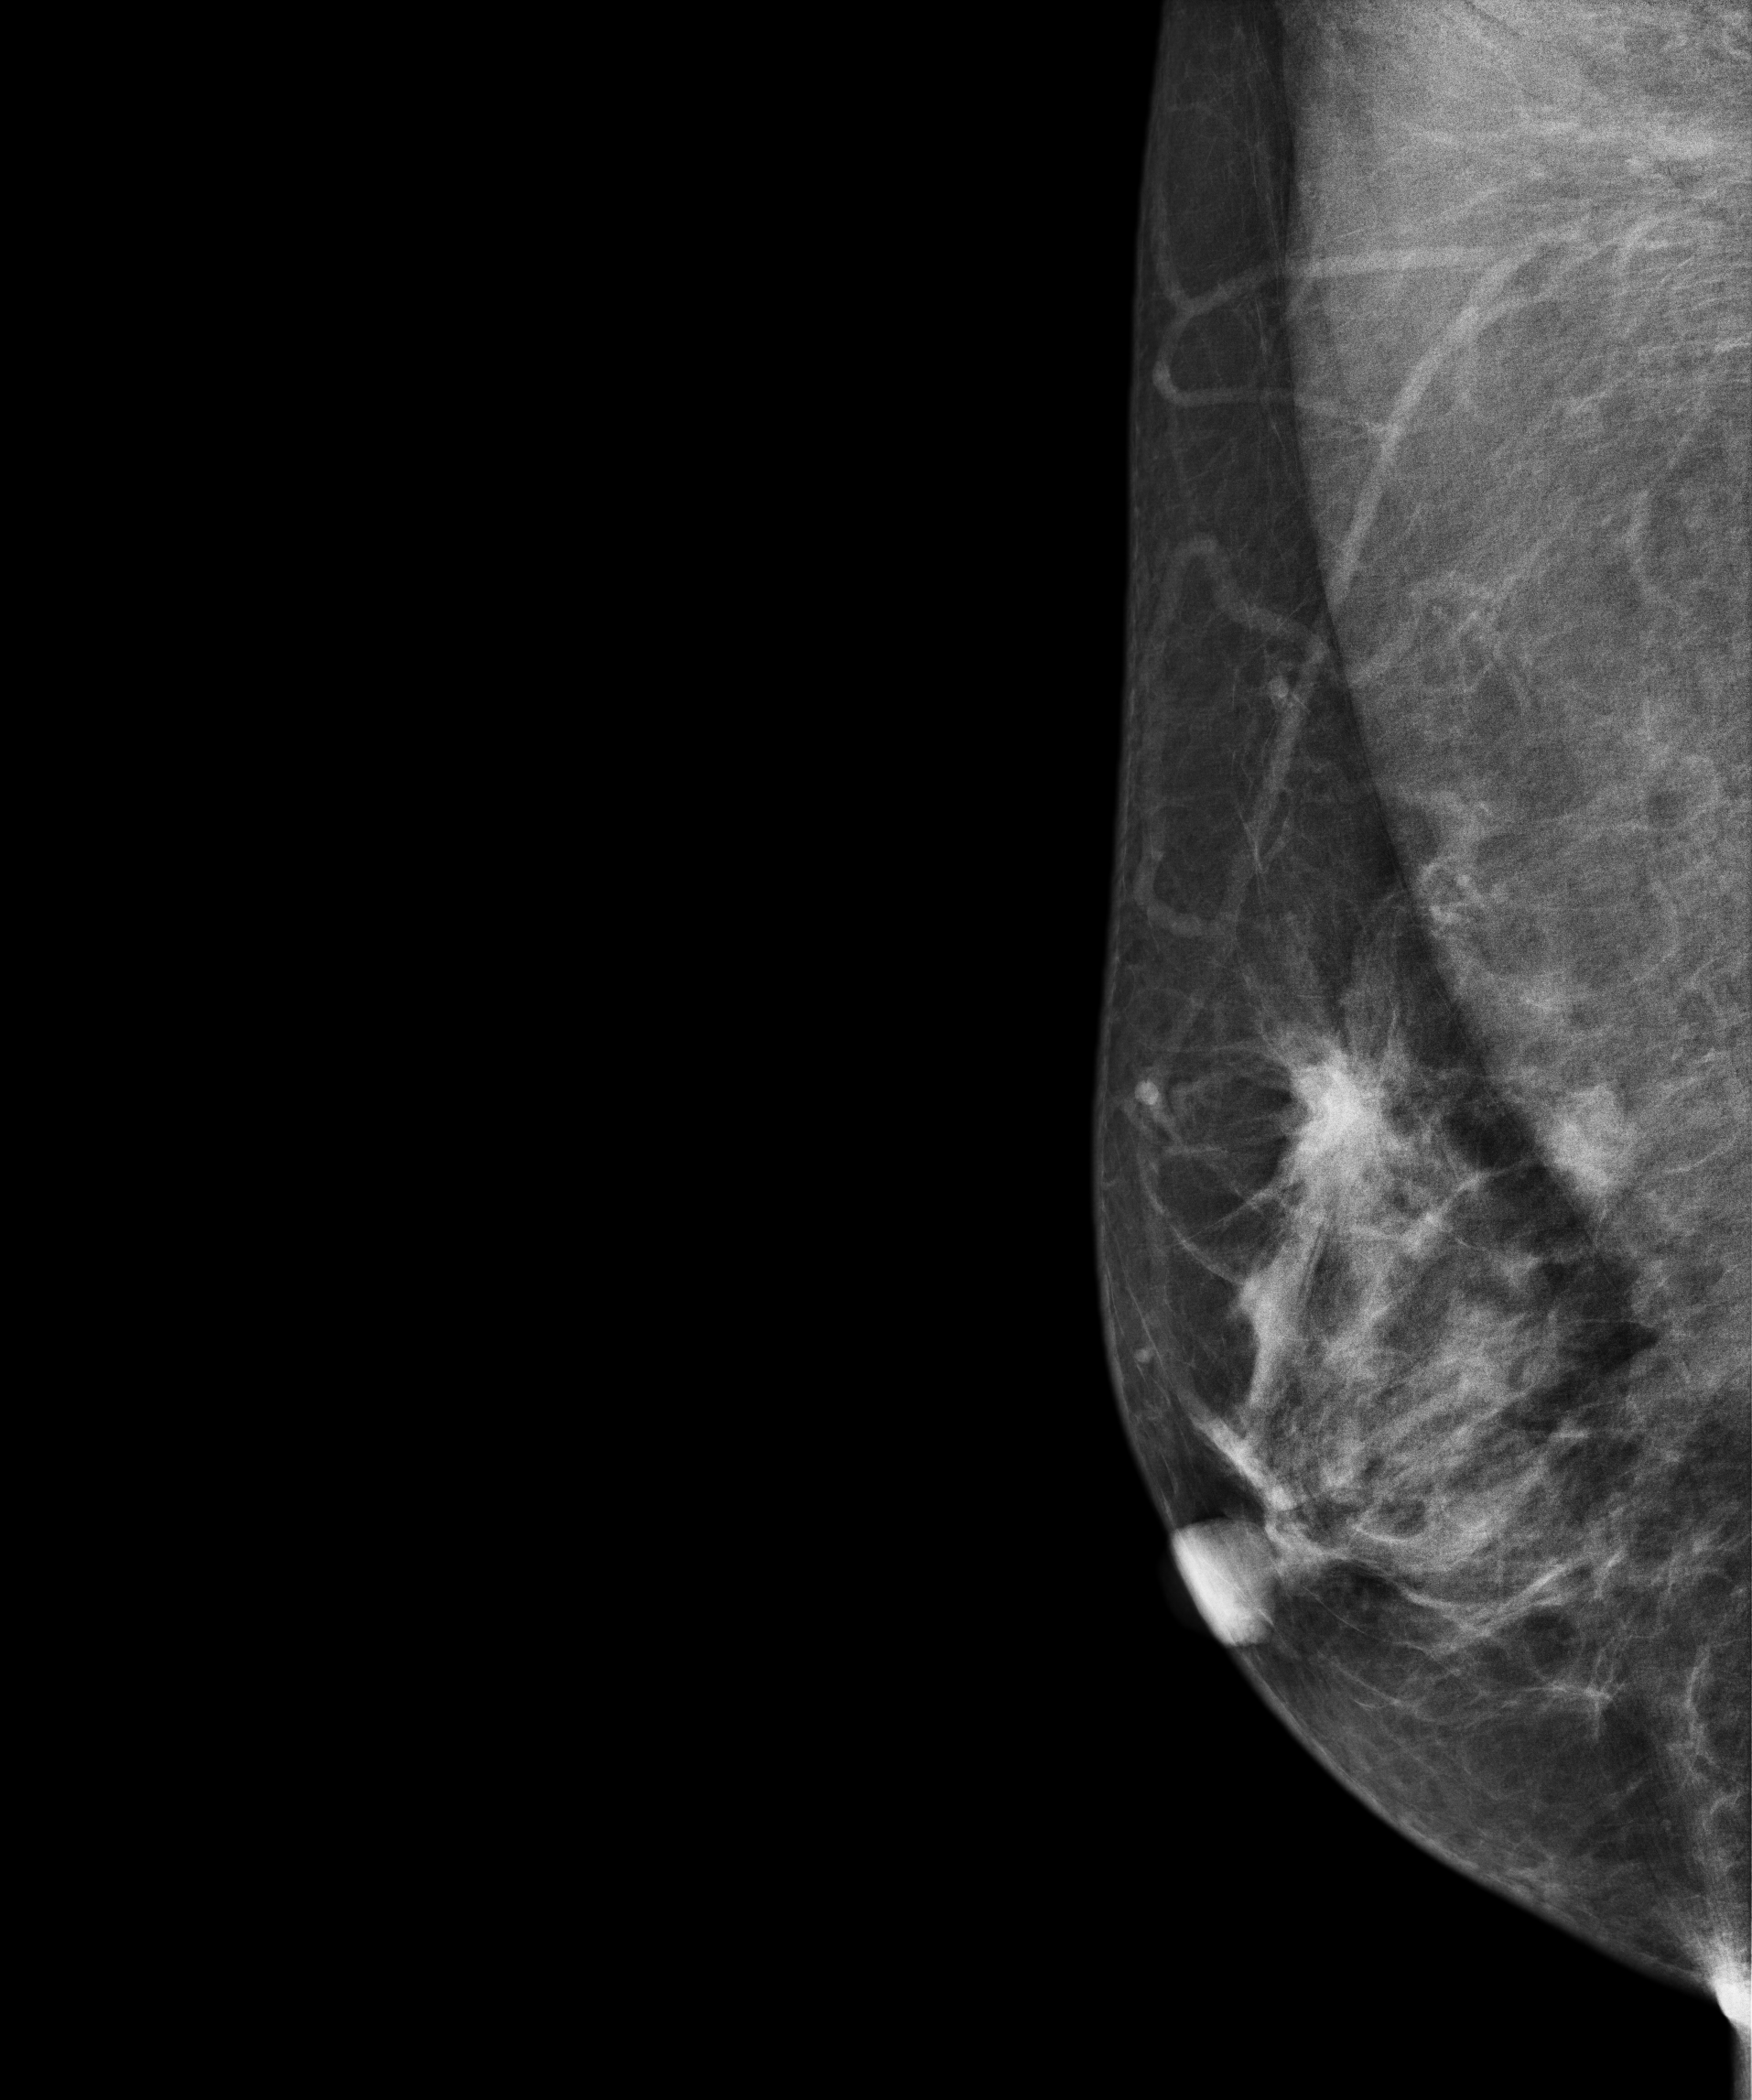
Medio-lateral oblique mammogram of the right breast. 49-year-old patient.
This breast has a mass, histologically confirmed malignant.